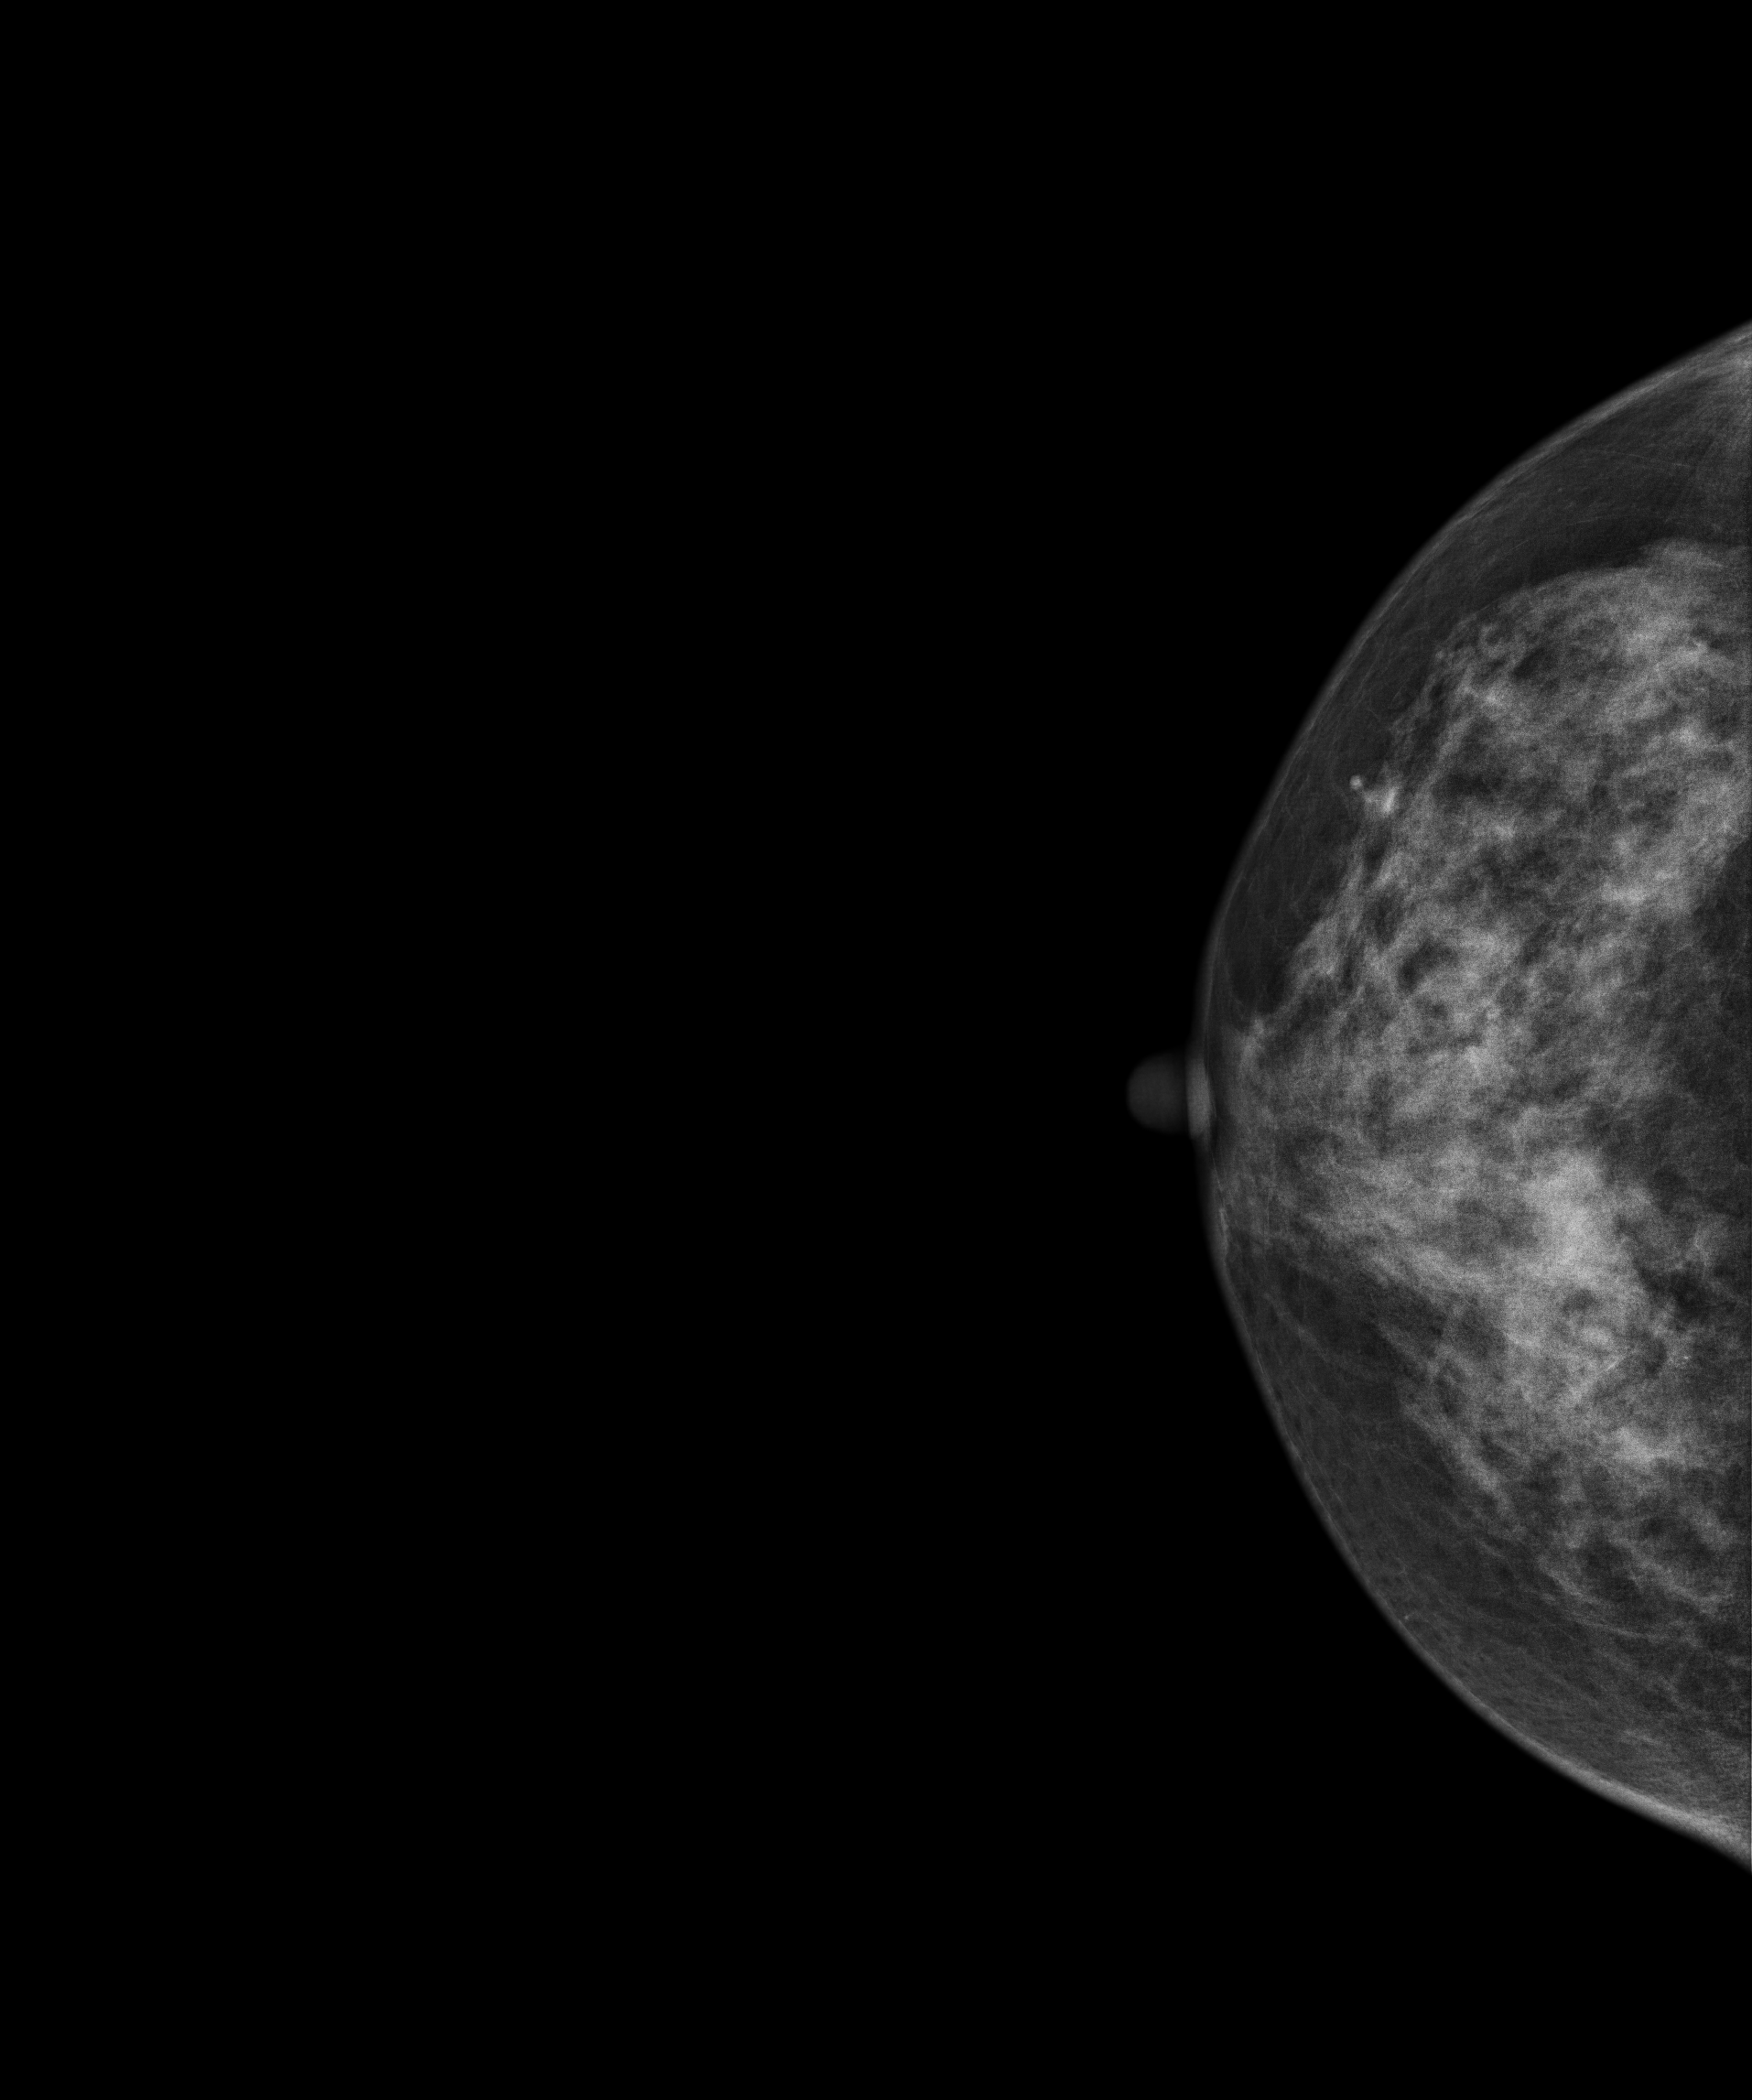
Right-breast mammogram, cranio-caudal. 51 y/o patient.
Contralateral breast — no documented abnormality on this side.